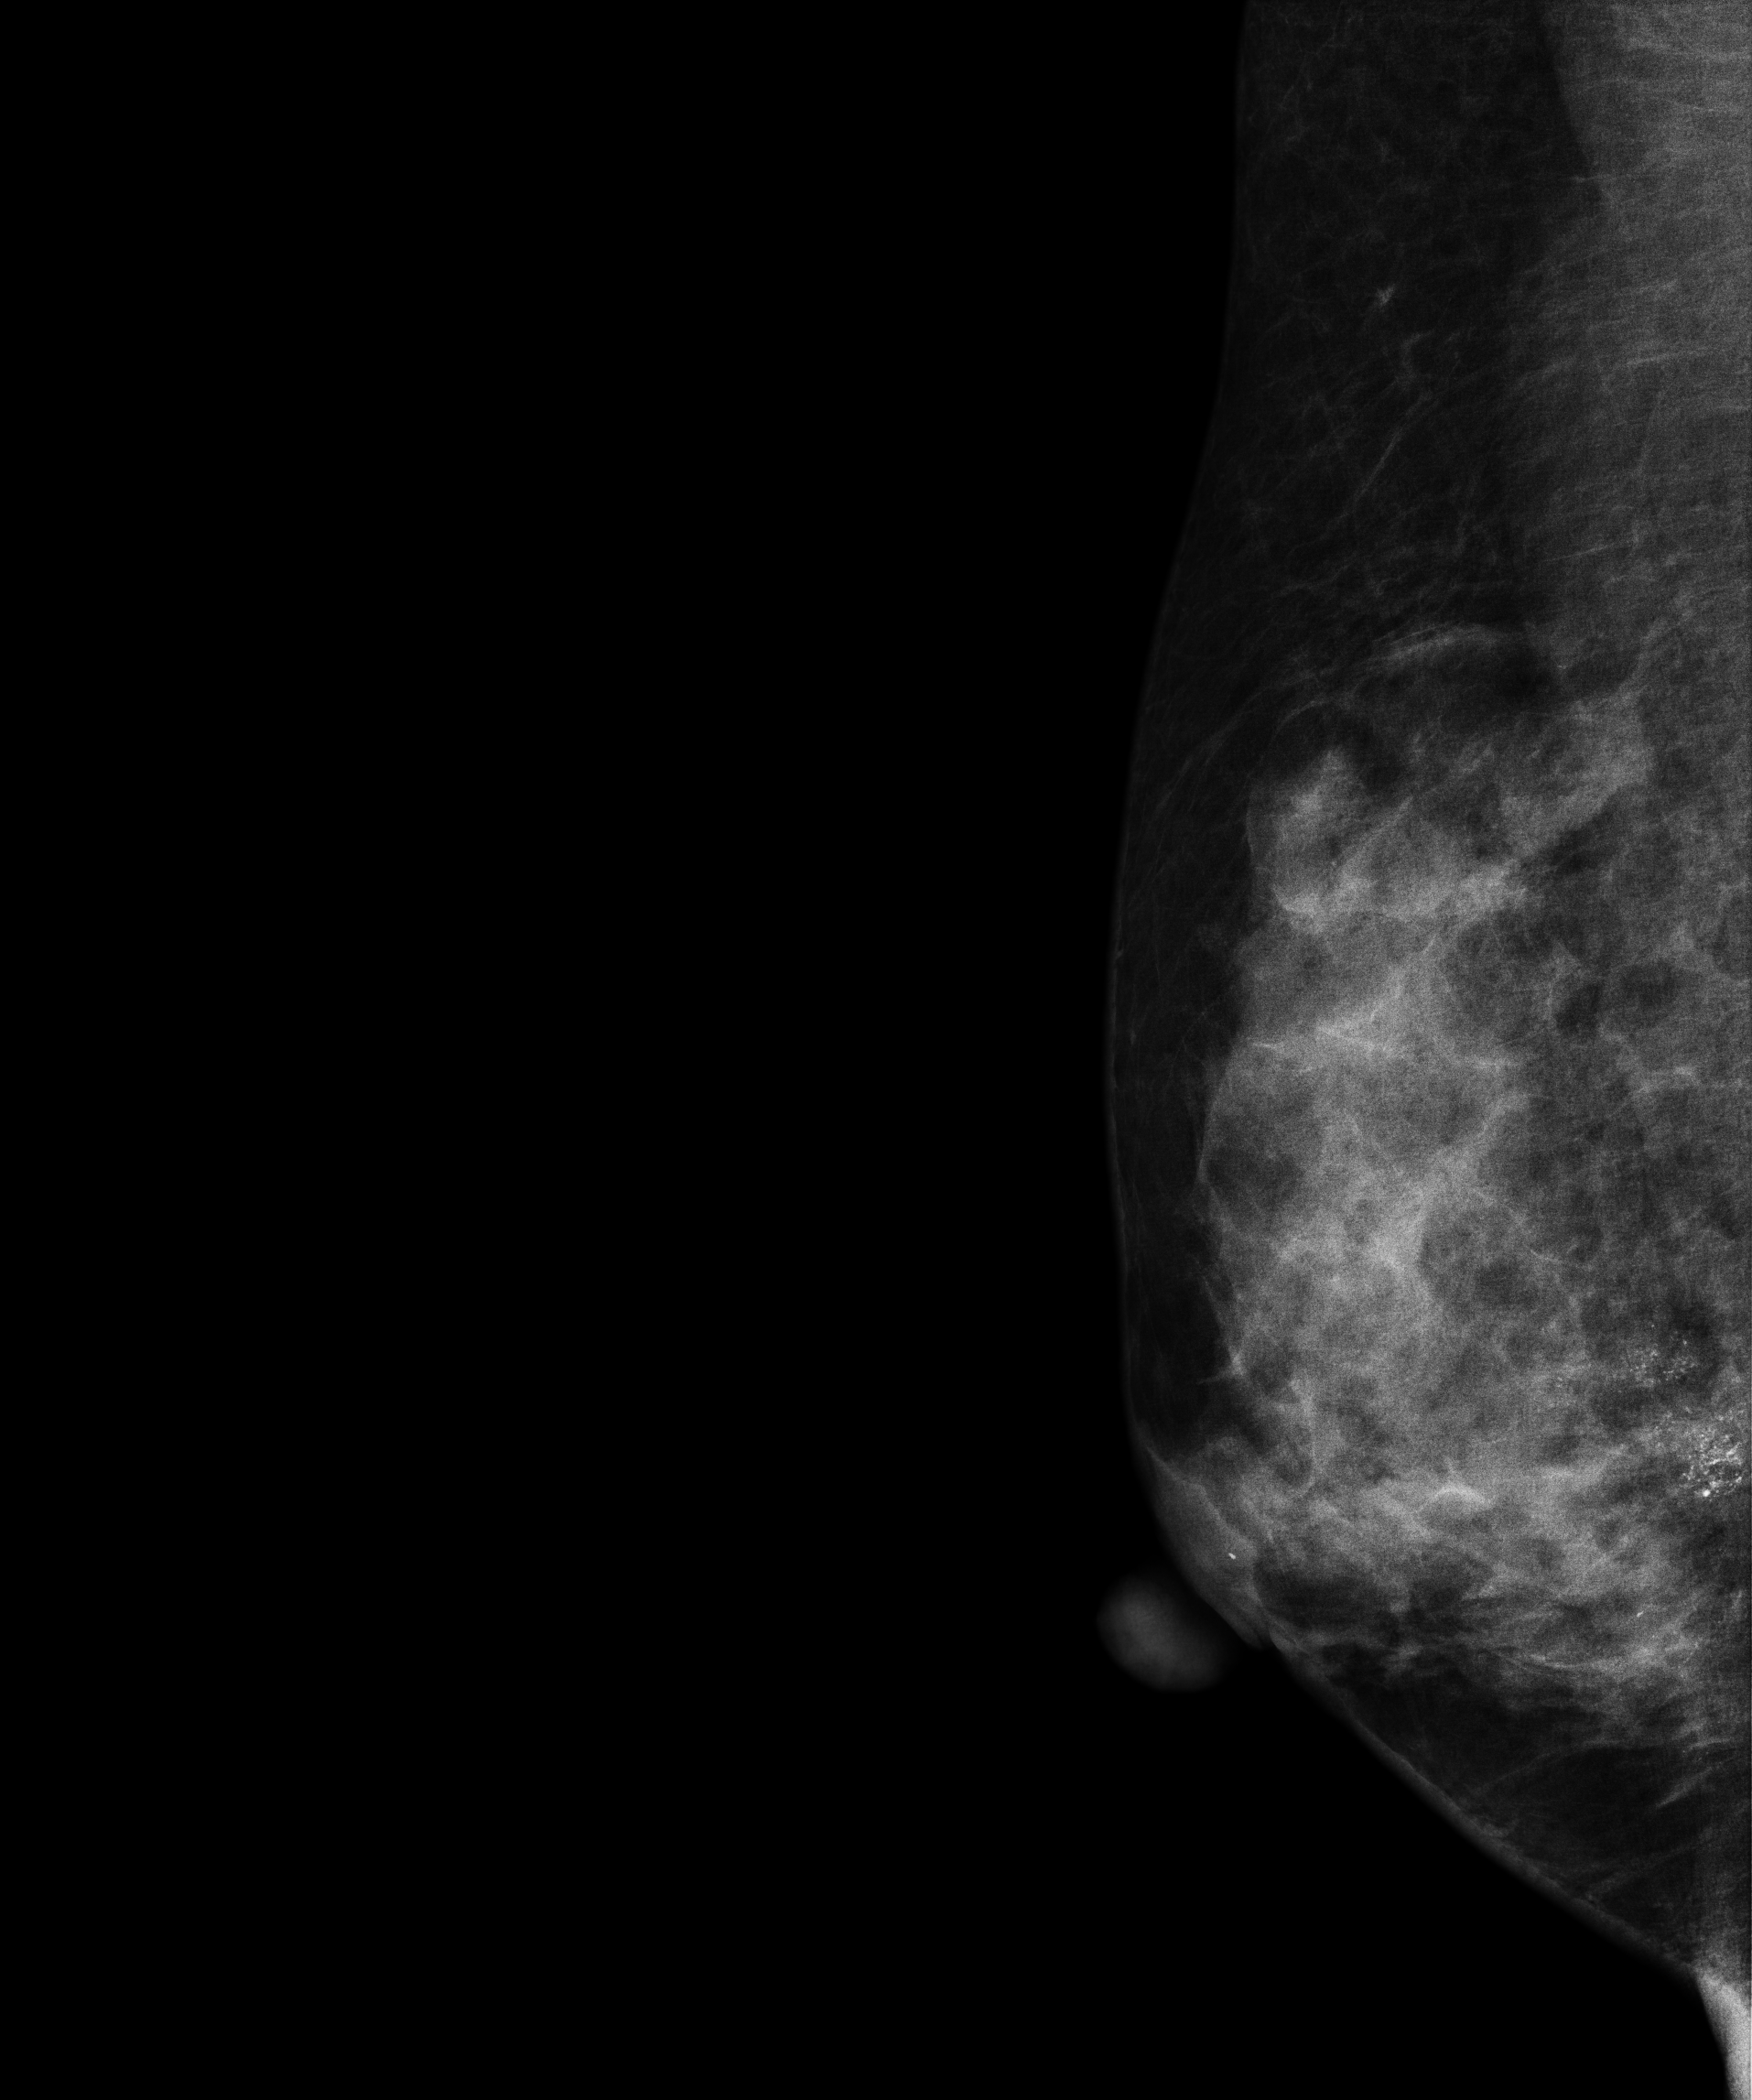
Right-breast mammogram, medio-lateral oblique. 39 y/o patient.
This breast has calcifications, biopsy-confirmed malignant. Molecular subtype: luminal B.